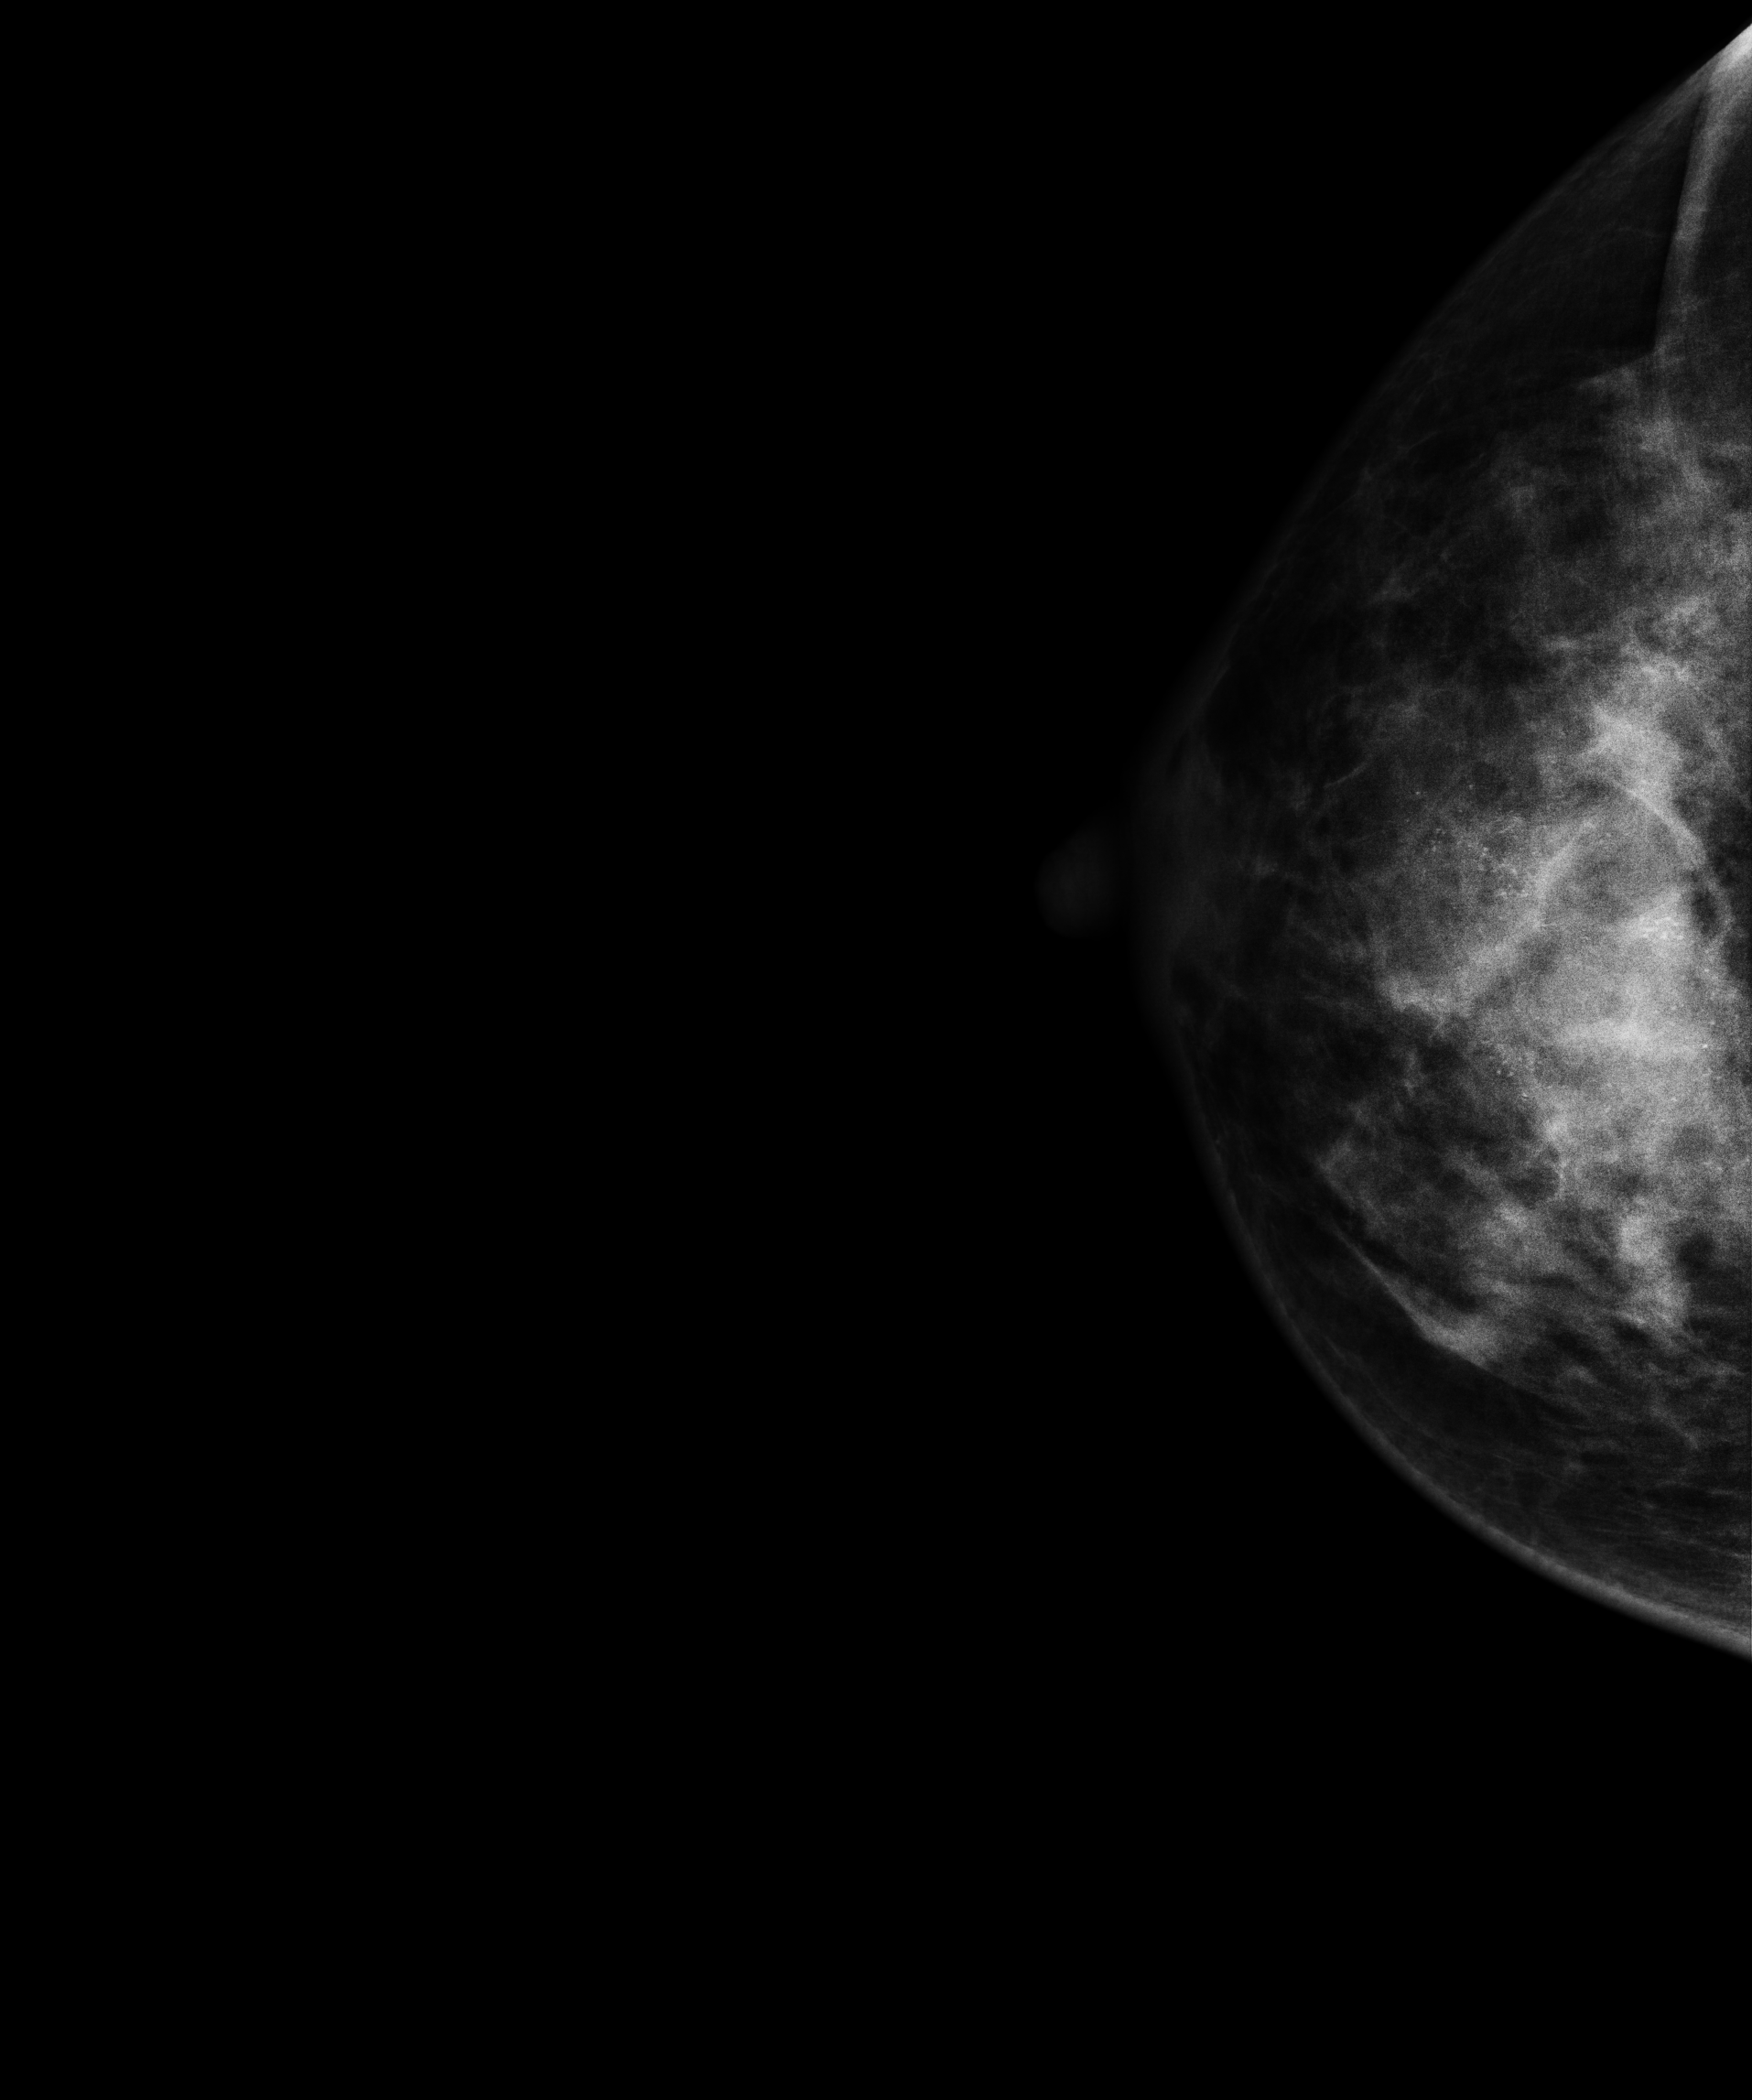
Cranio-caudal mammogram of the right breast. Patient age 42.
This breast has a mass and calcifications, pathology-confirmed malignant. Molecular subtype: HER2-enriched.